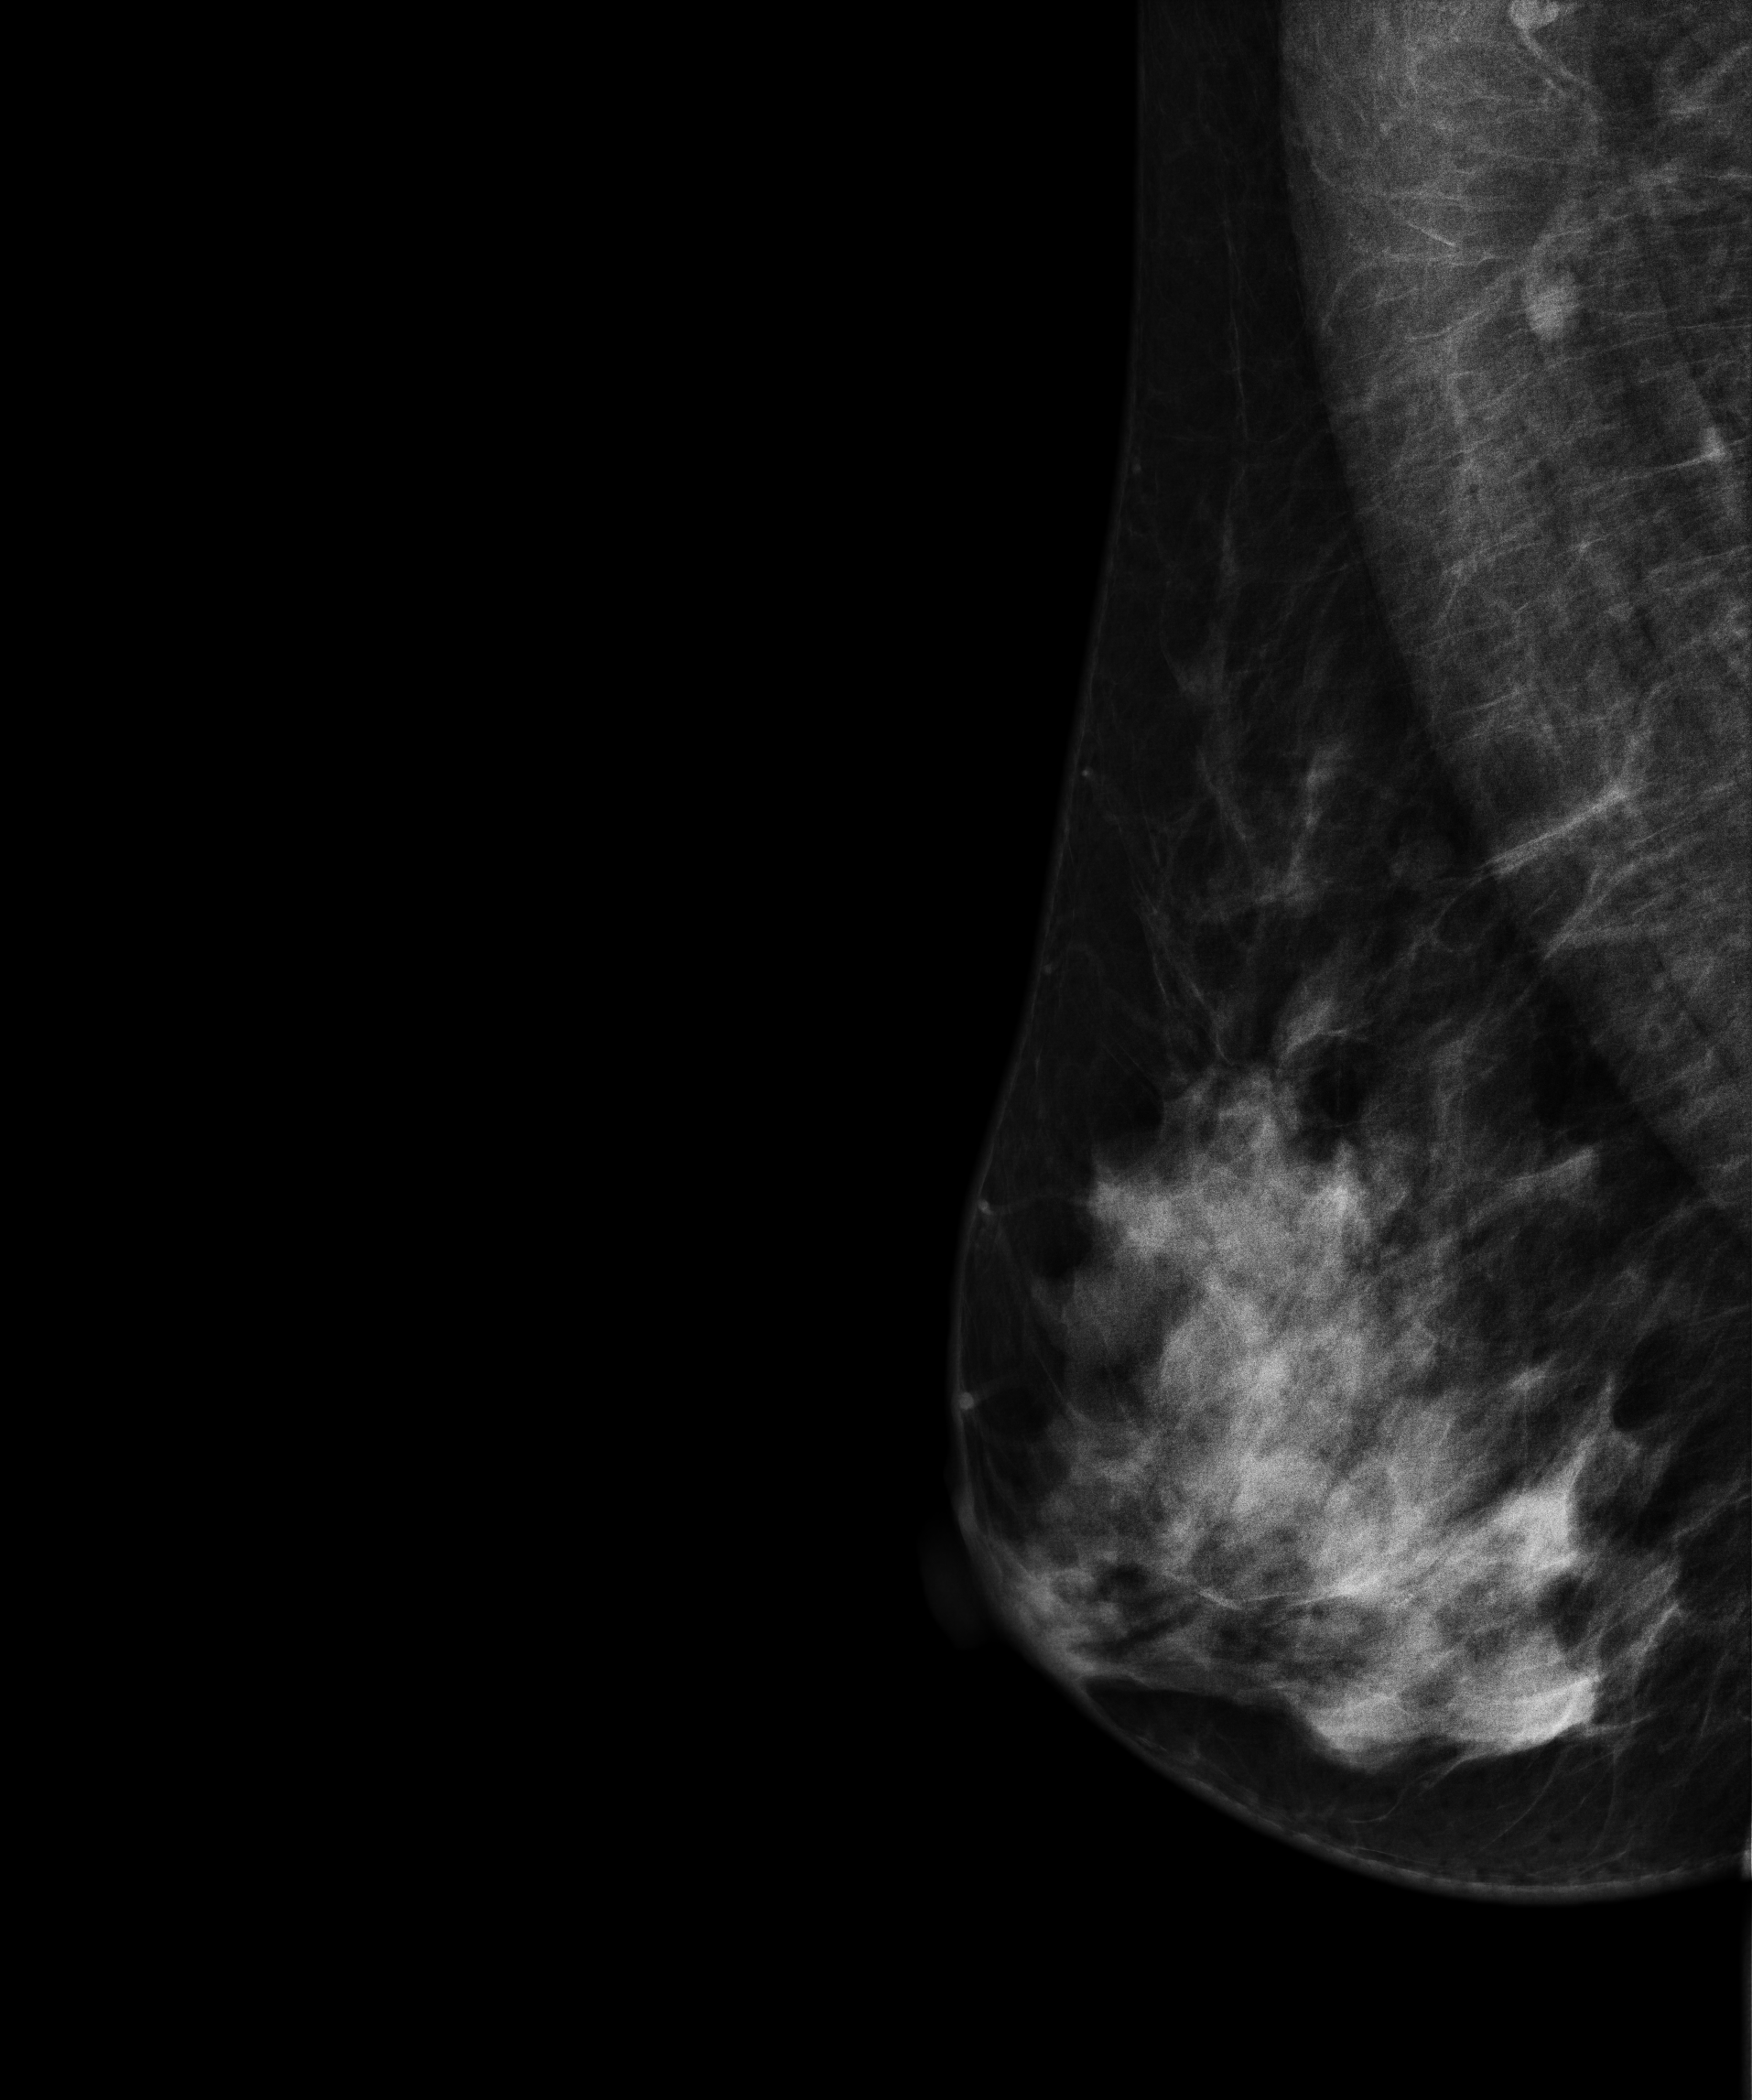
Mammogram — right MLO. 49 y/o patient.
Contralateral breast — no documented abnormality on this side.